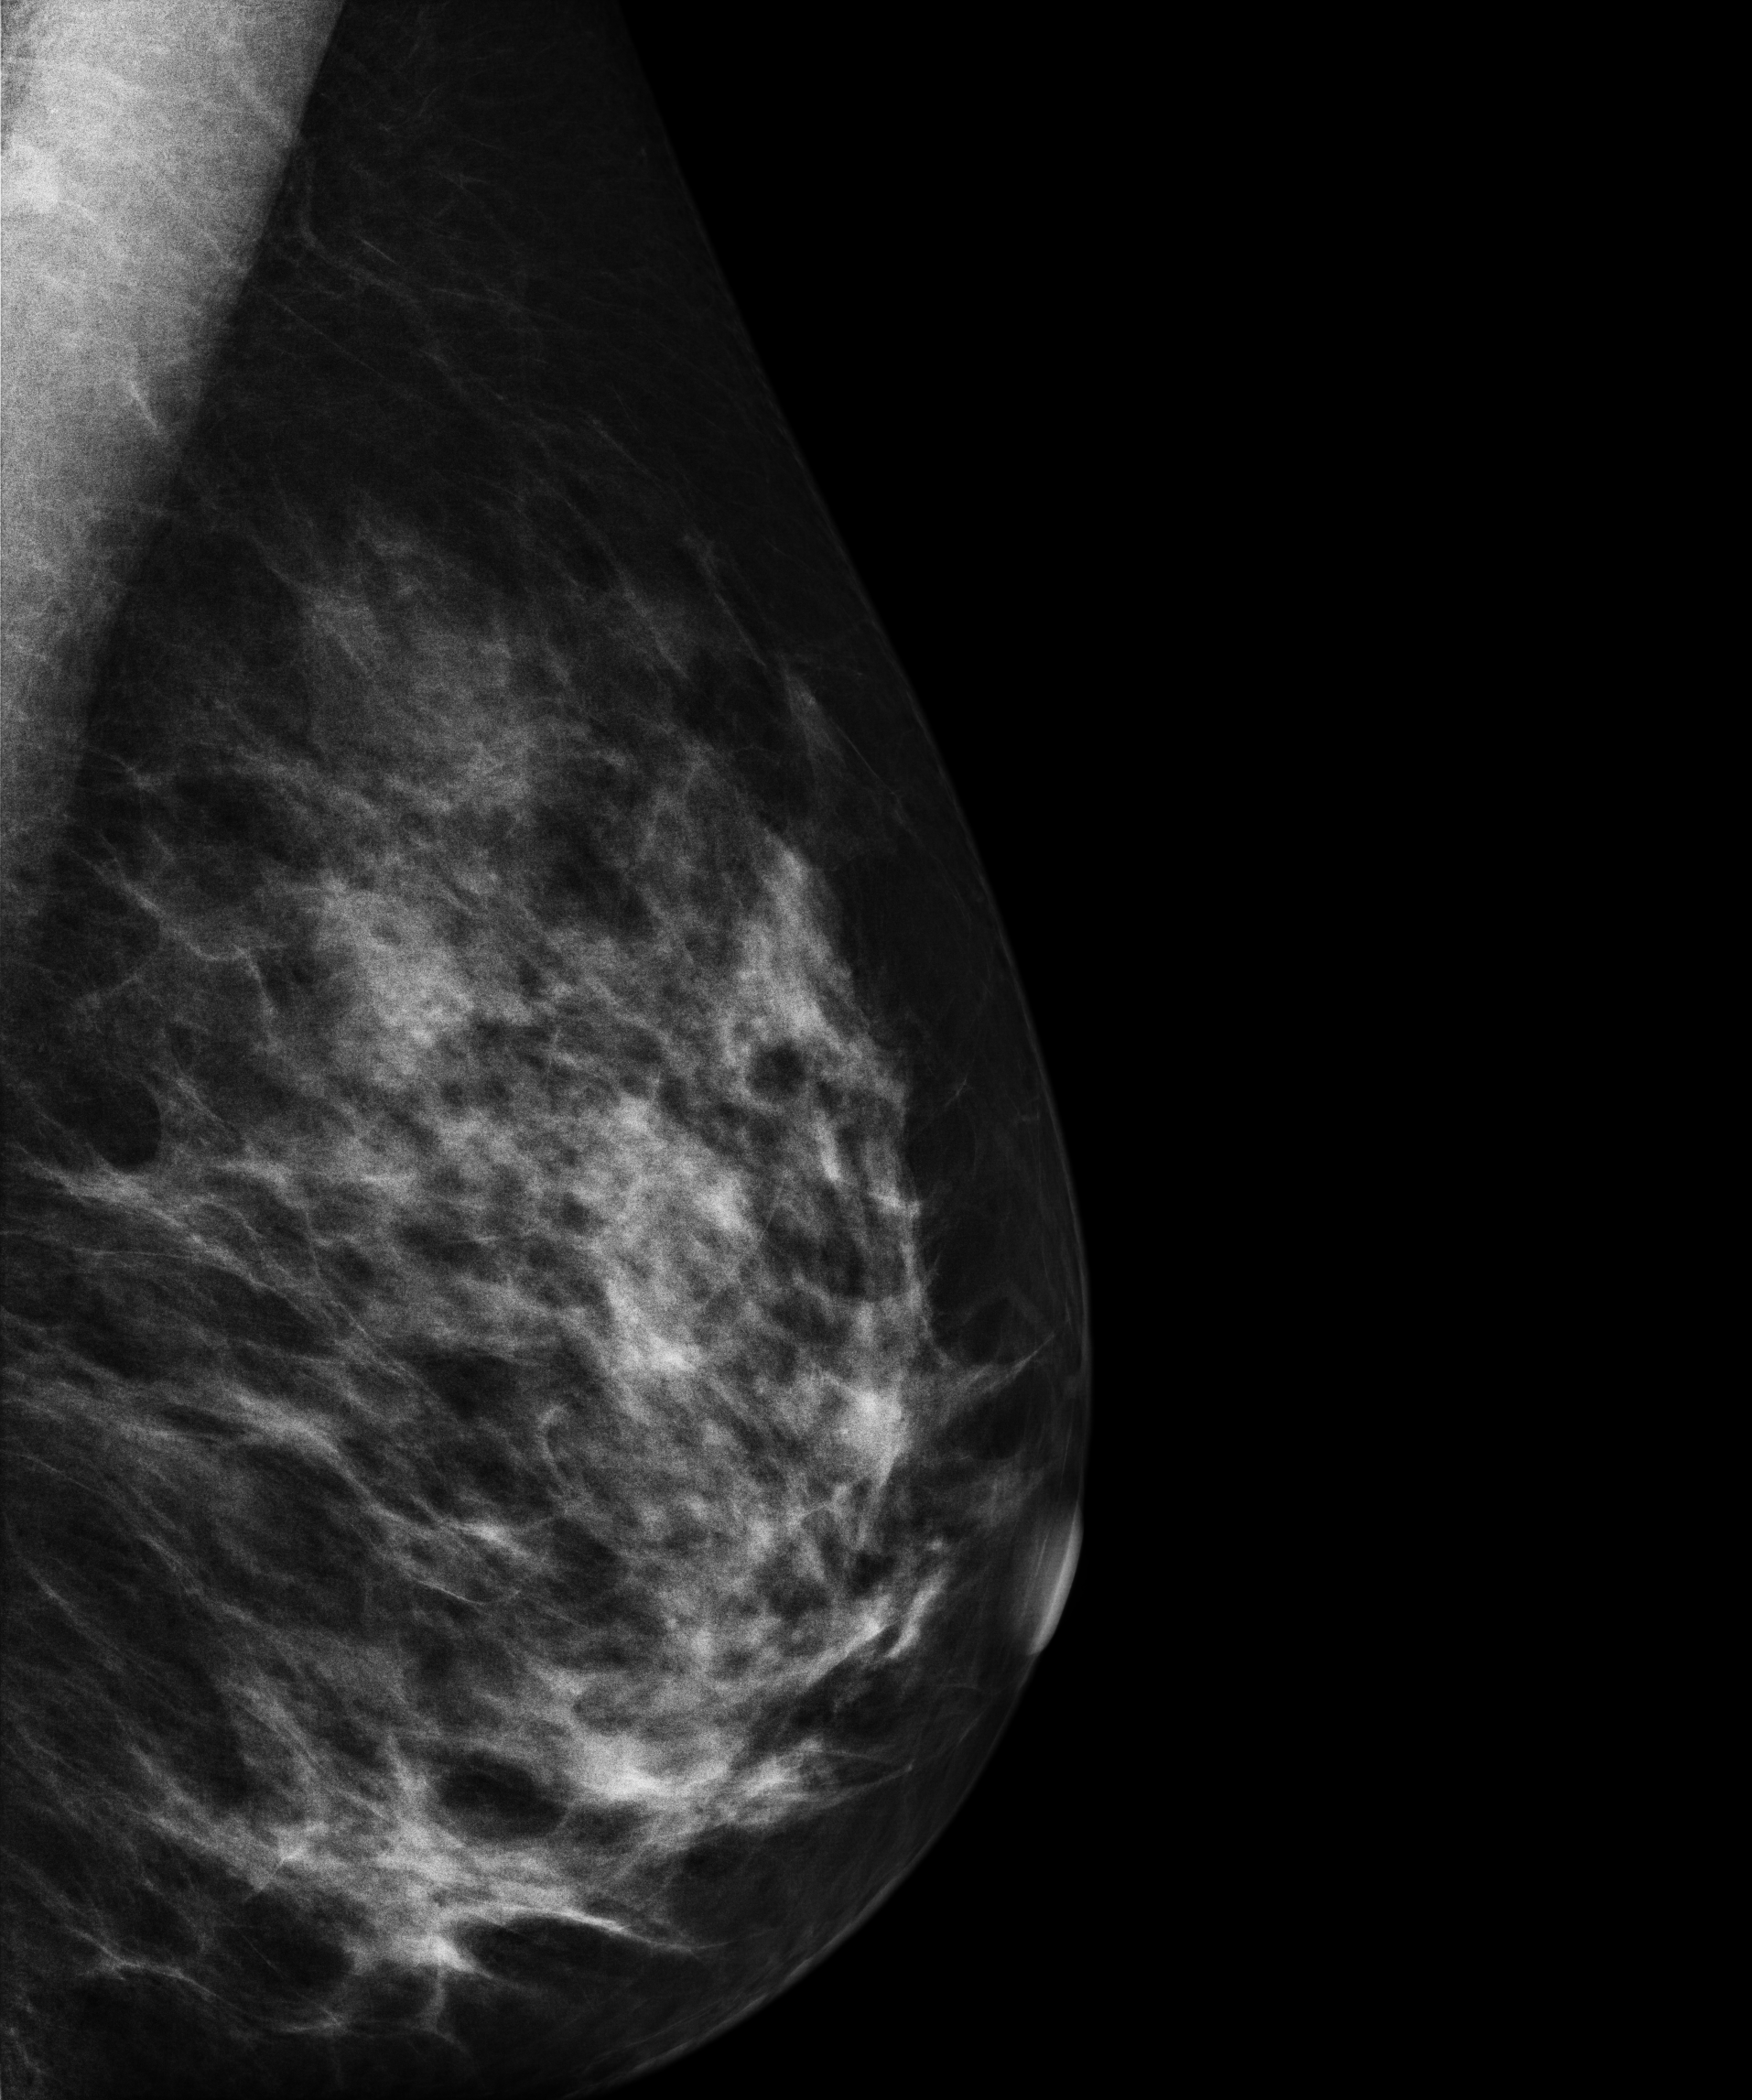
Mammogram, left breast, medio-lateral oblique view. Patient age 35.
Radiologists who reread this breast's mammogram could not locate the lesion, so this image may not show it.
This breast has a mass, histologically confirmed benign.